Left-breast mammogram, cranio-caudal. Patient age 31.
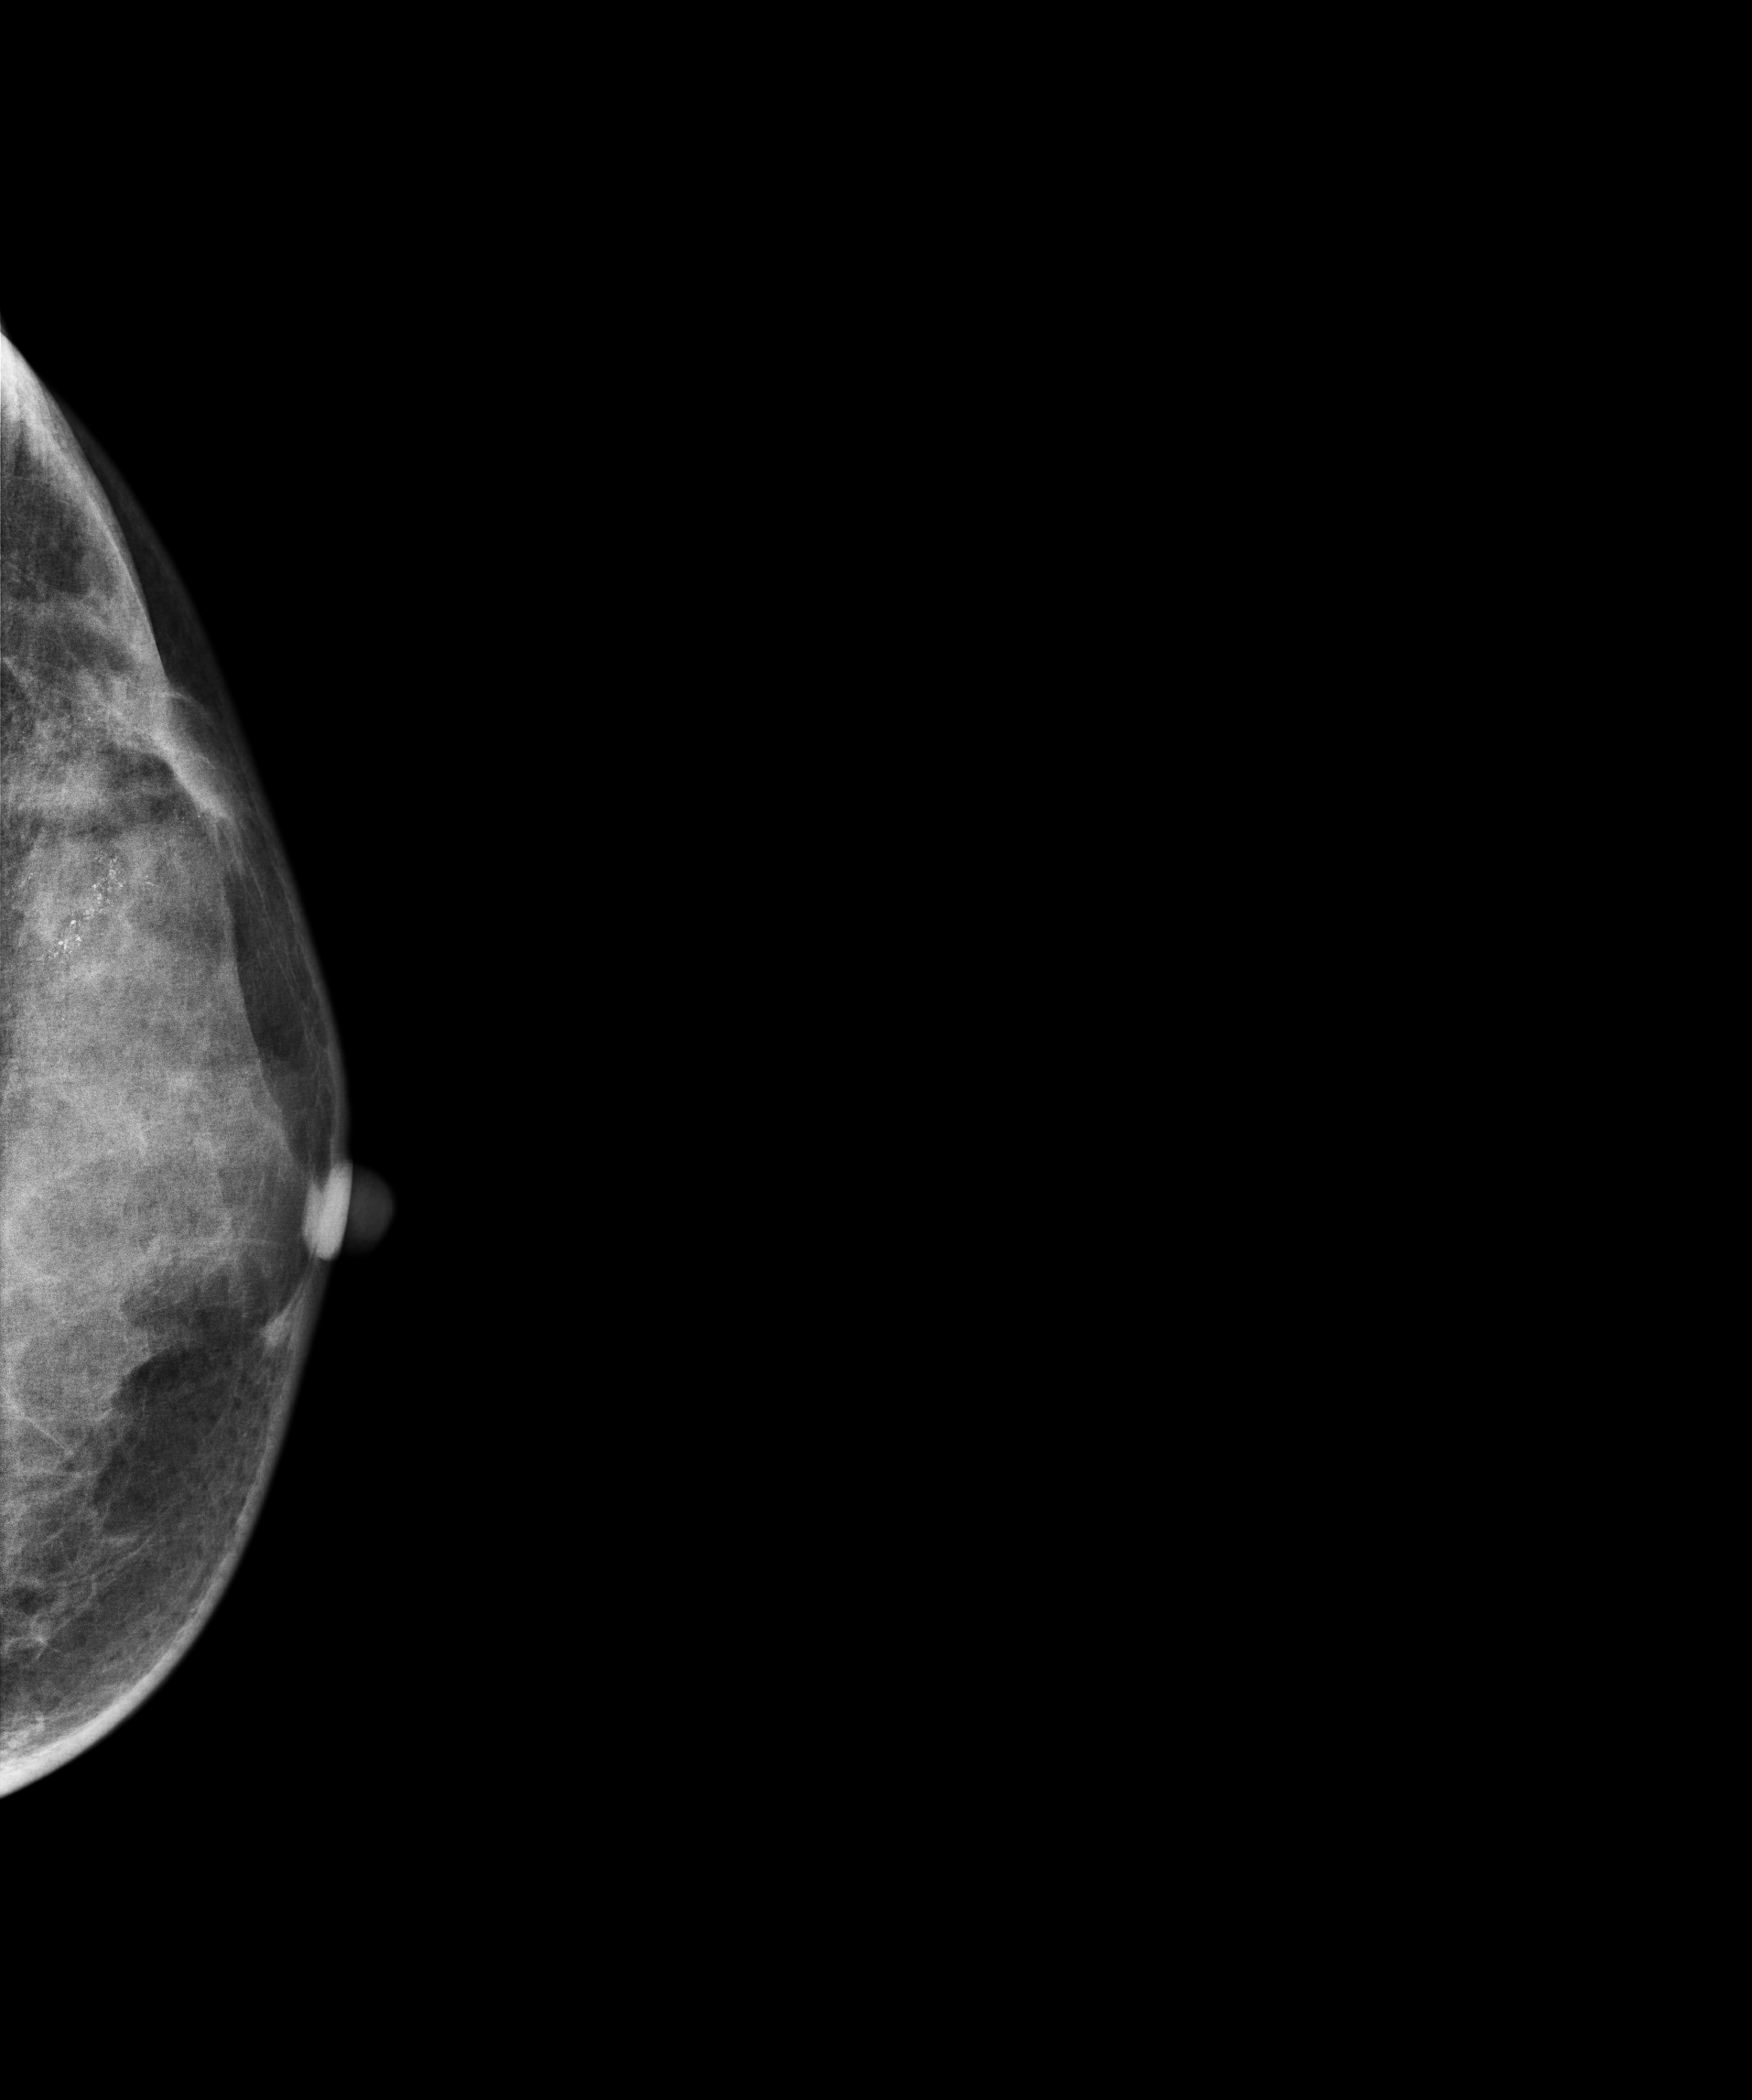
This breast has calcifications, histologically confirmed malignant. Molecular subtype: luminal A.